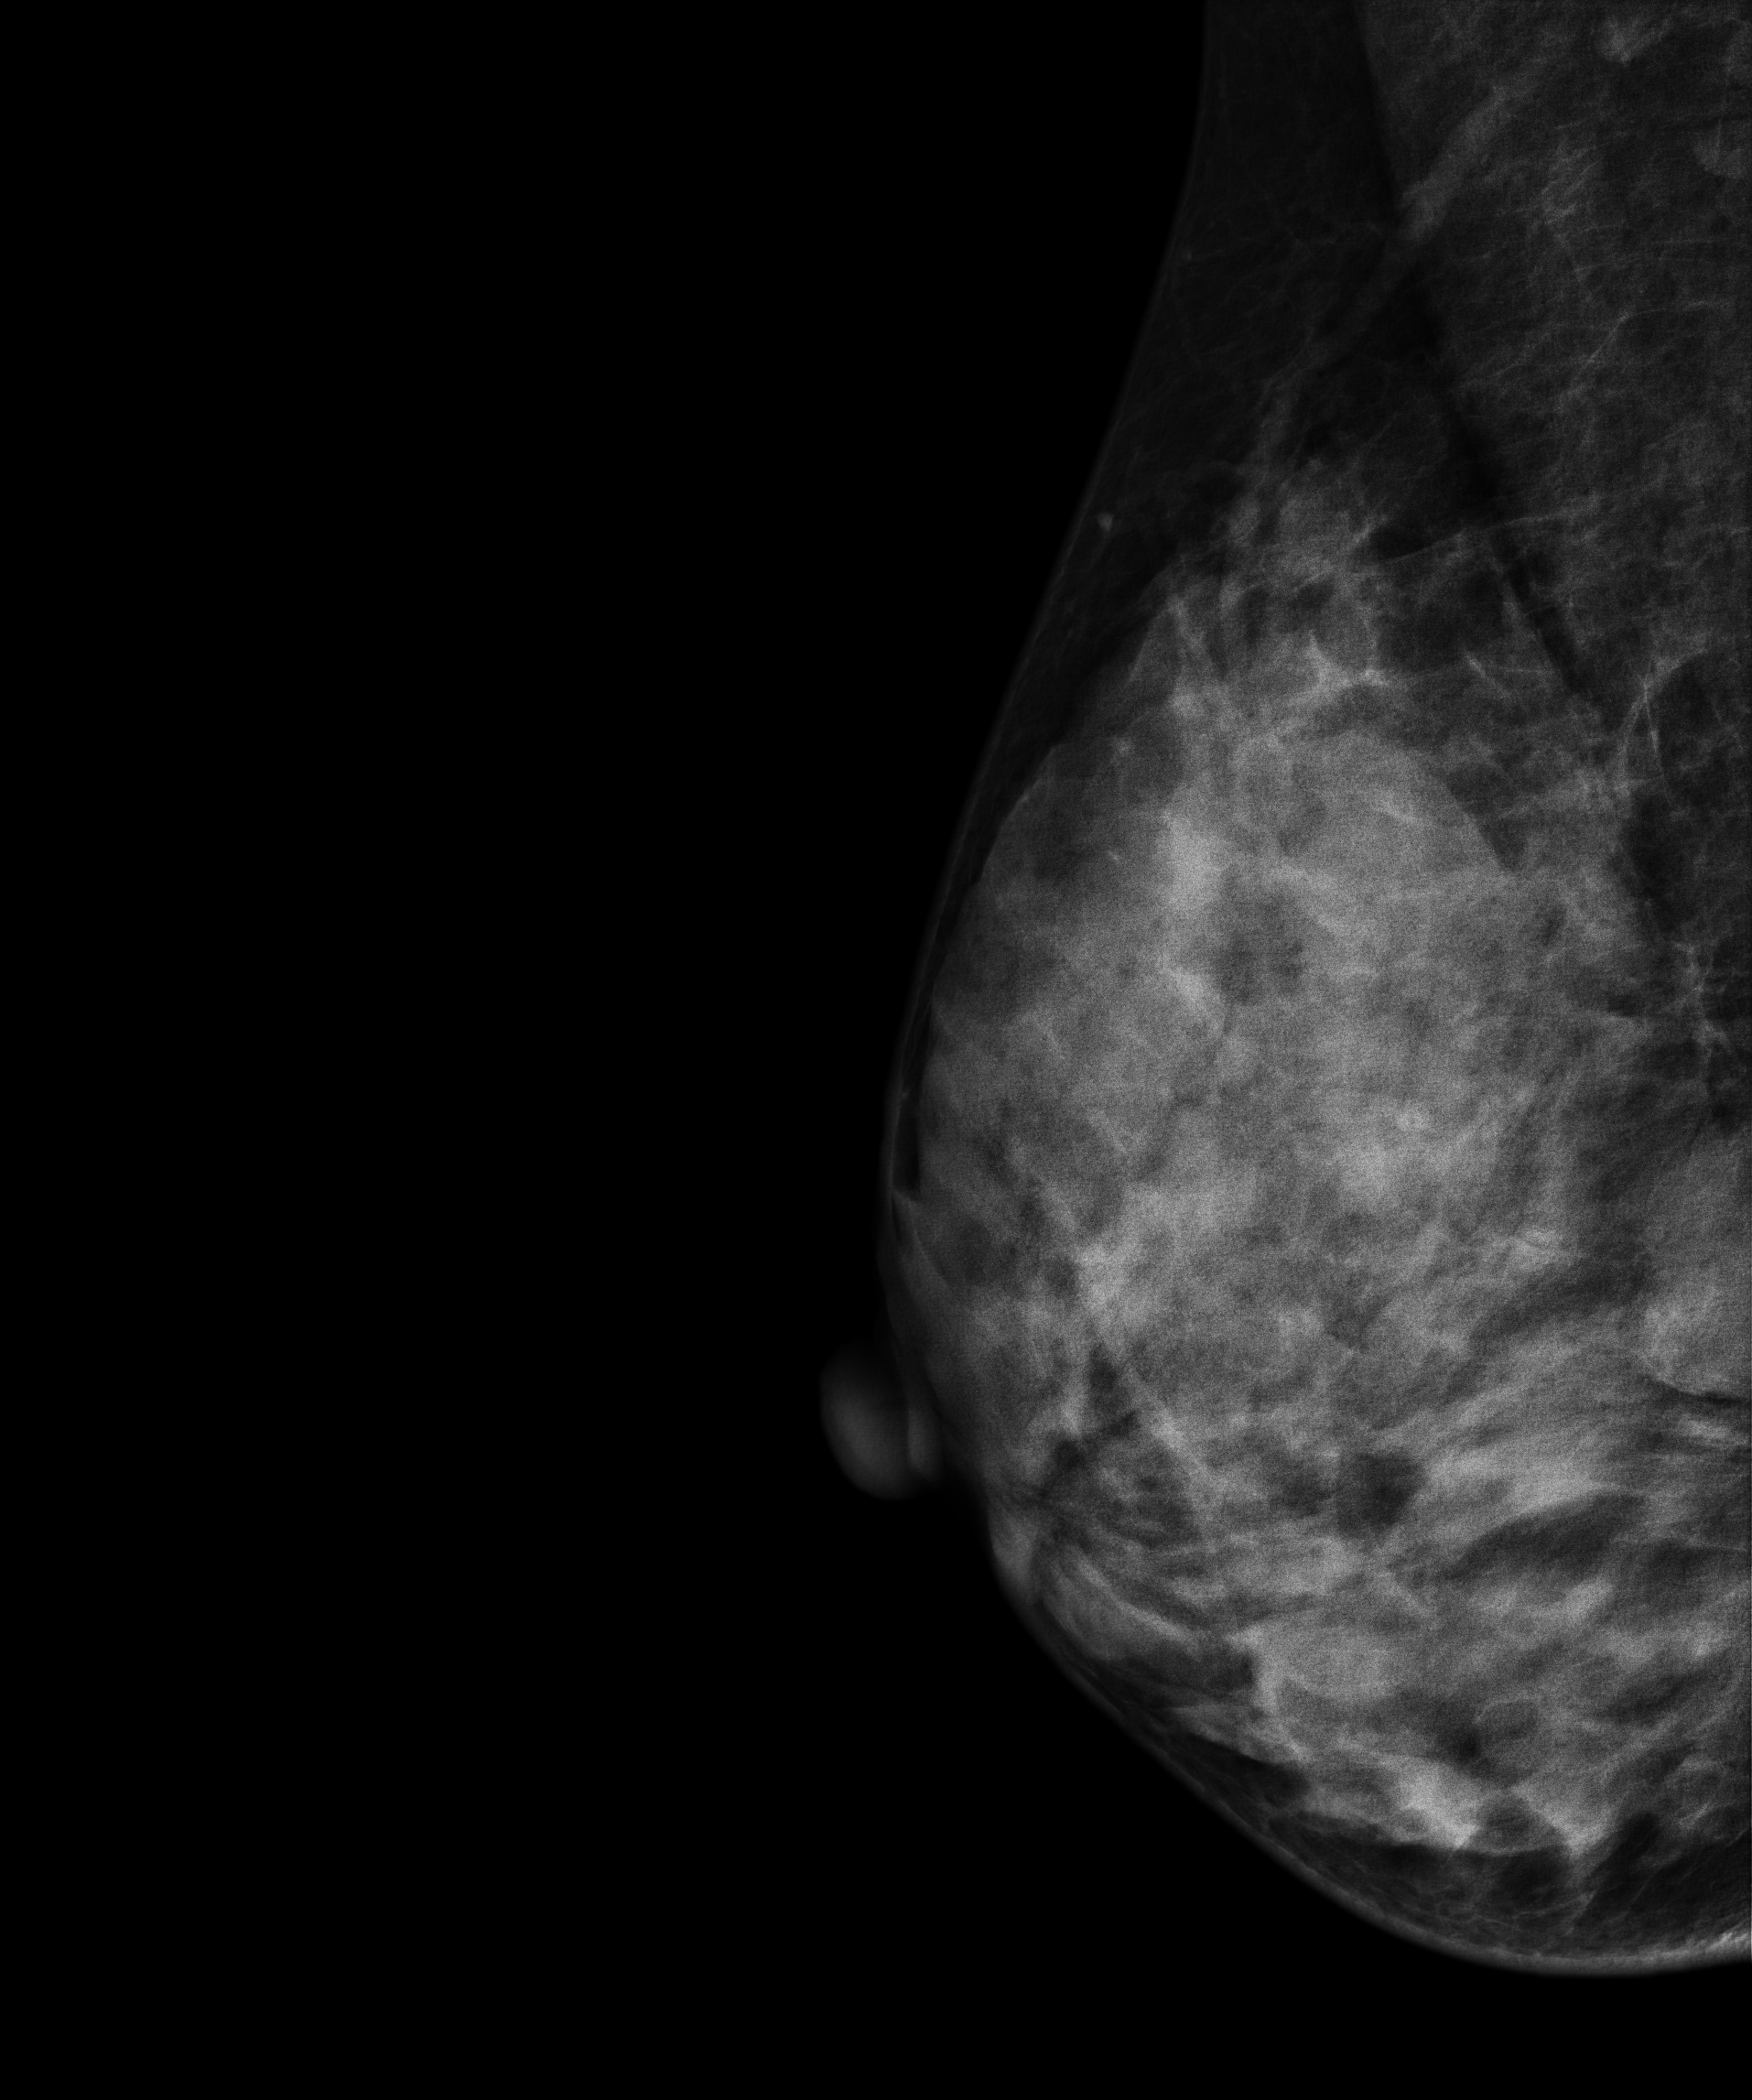
Medio-lateral oblique mammogram of the right breast. 39-year-old patient.
This breast has a mass, biopsy-confirmed benign.